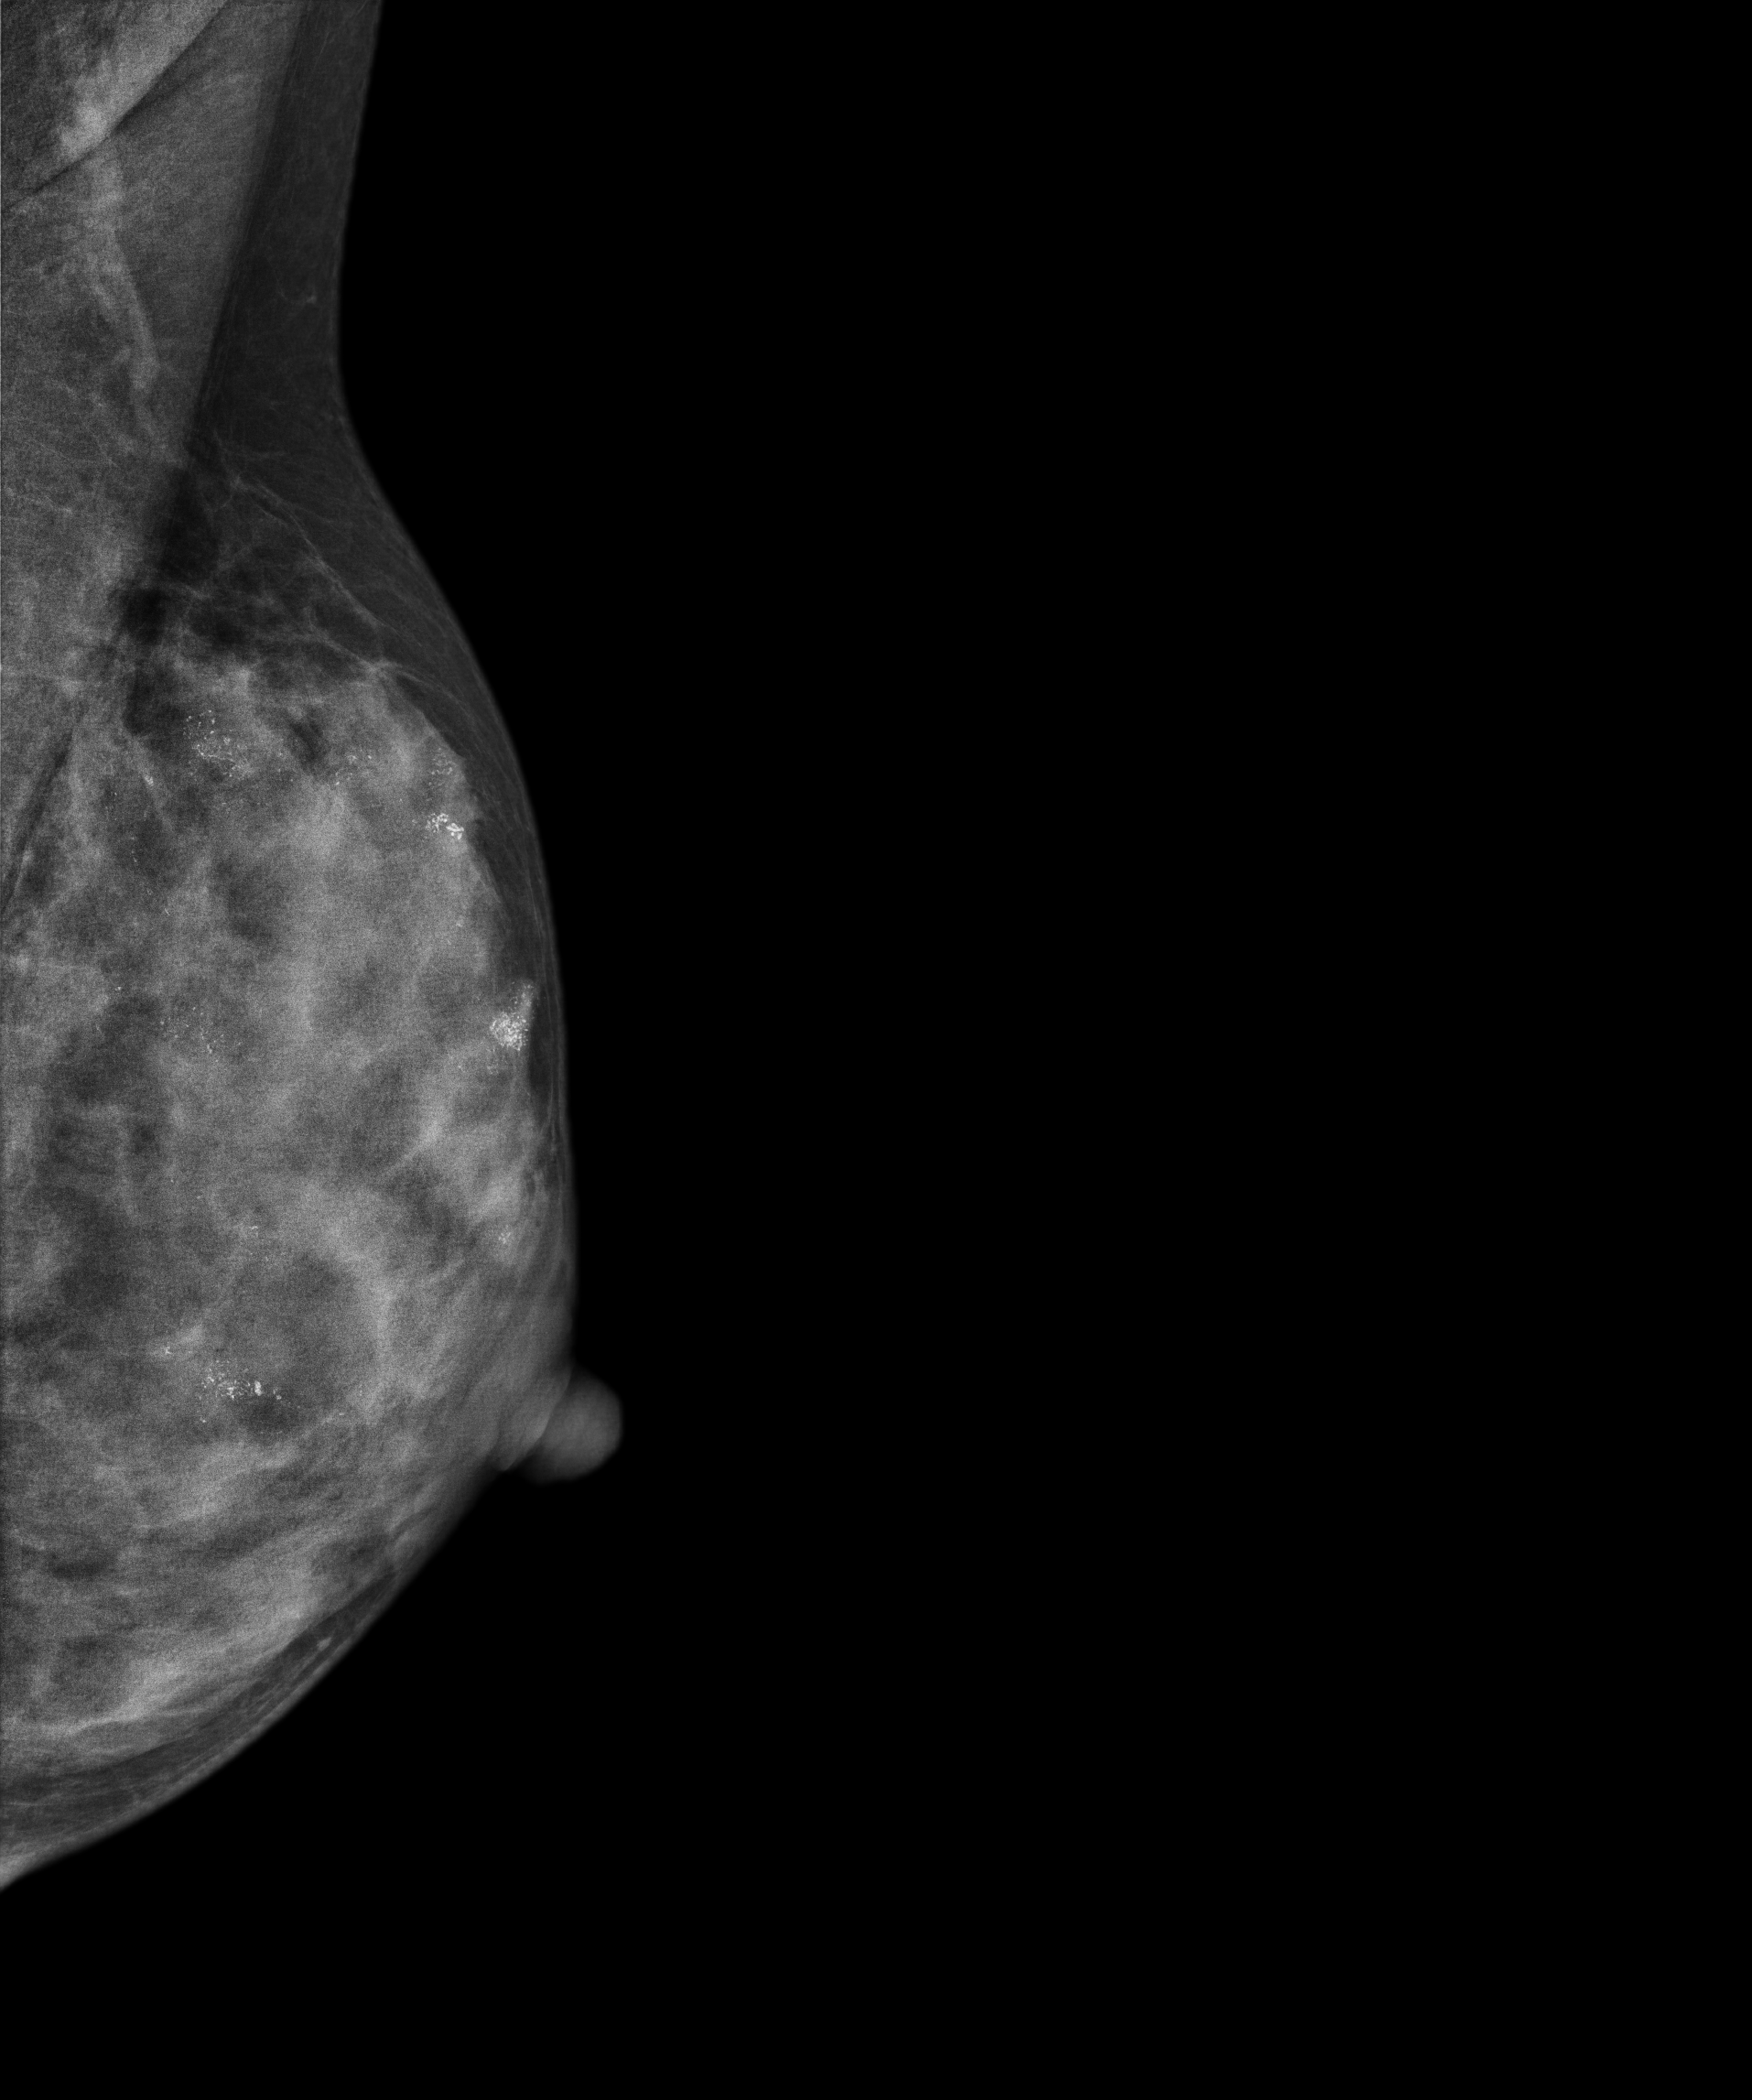
Mammogram — left medio-lateral oblique. 41-year-old patient.
This breast has calcifications, pathology-confirmed benign.